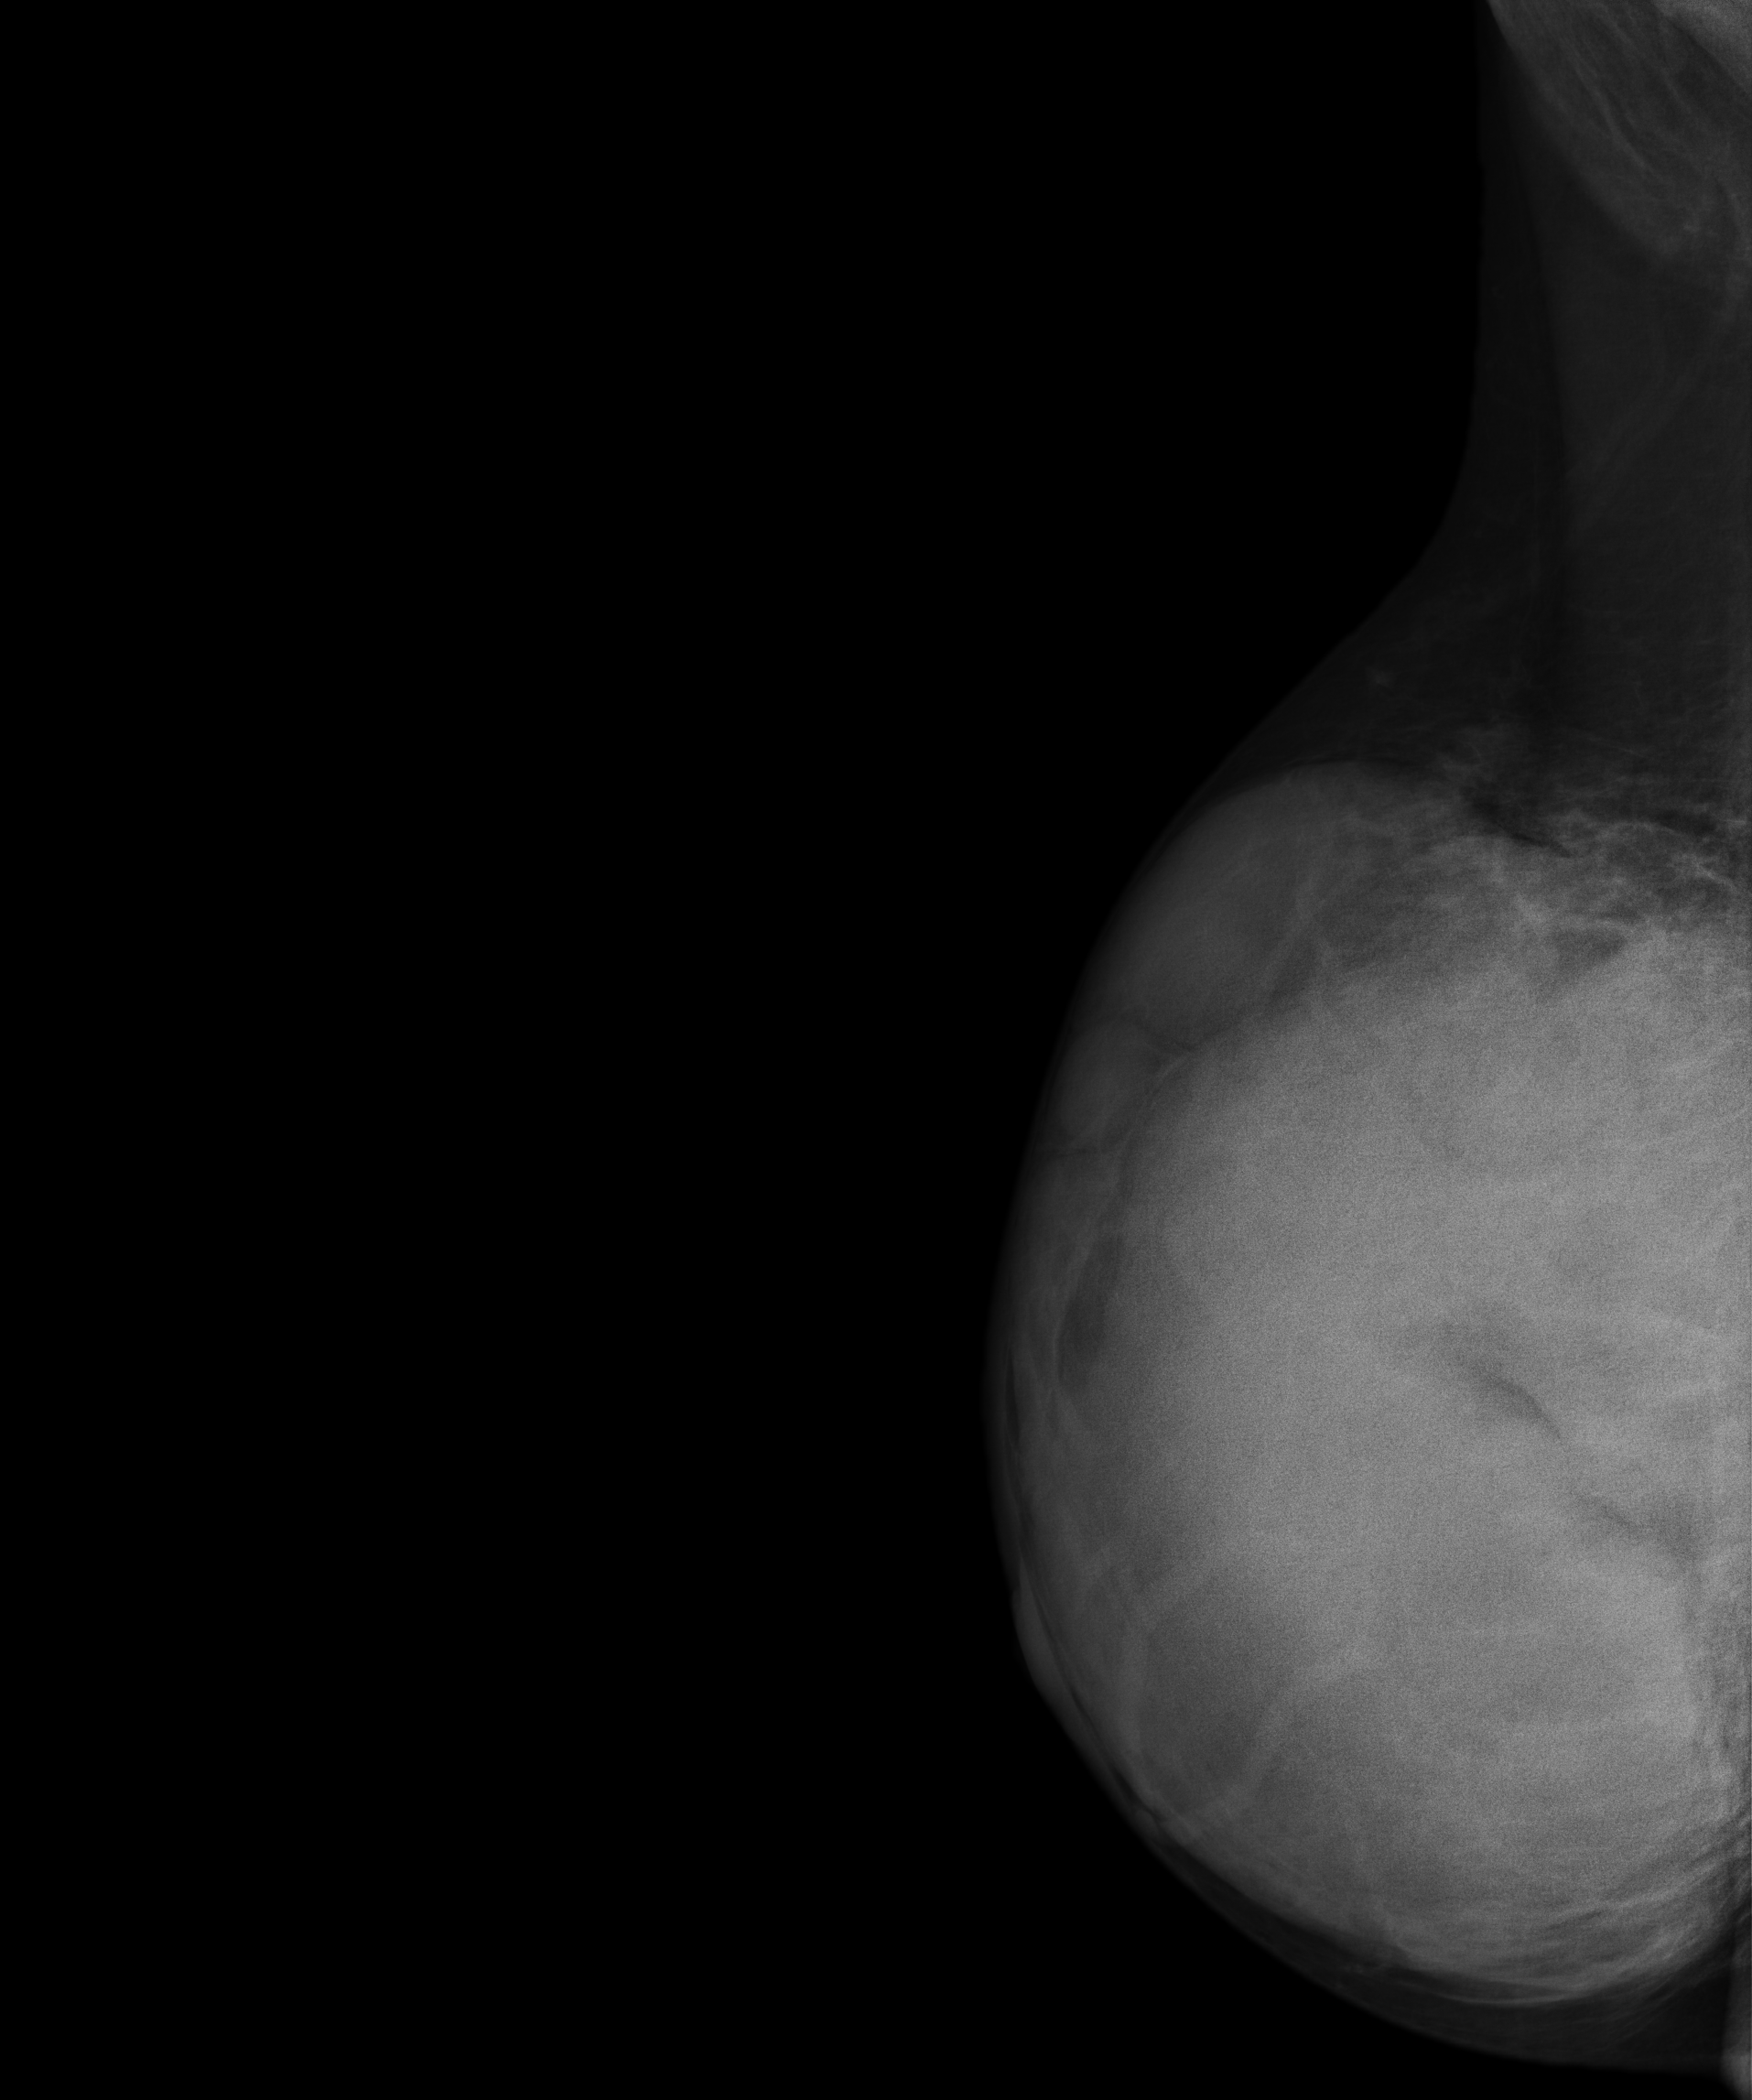
Right-breast mammogram, MLO. 36 y/o patient.
This breast has a mass, histologically confirmed benign.